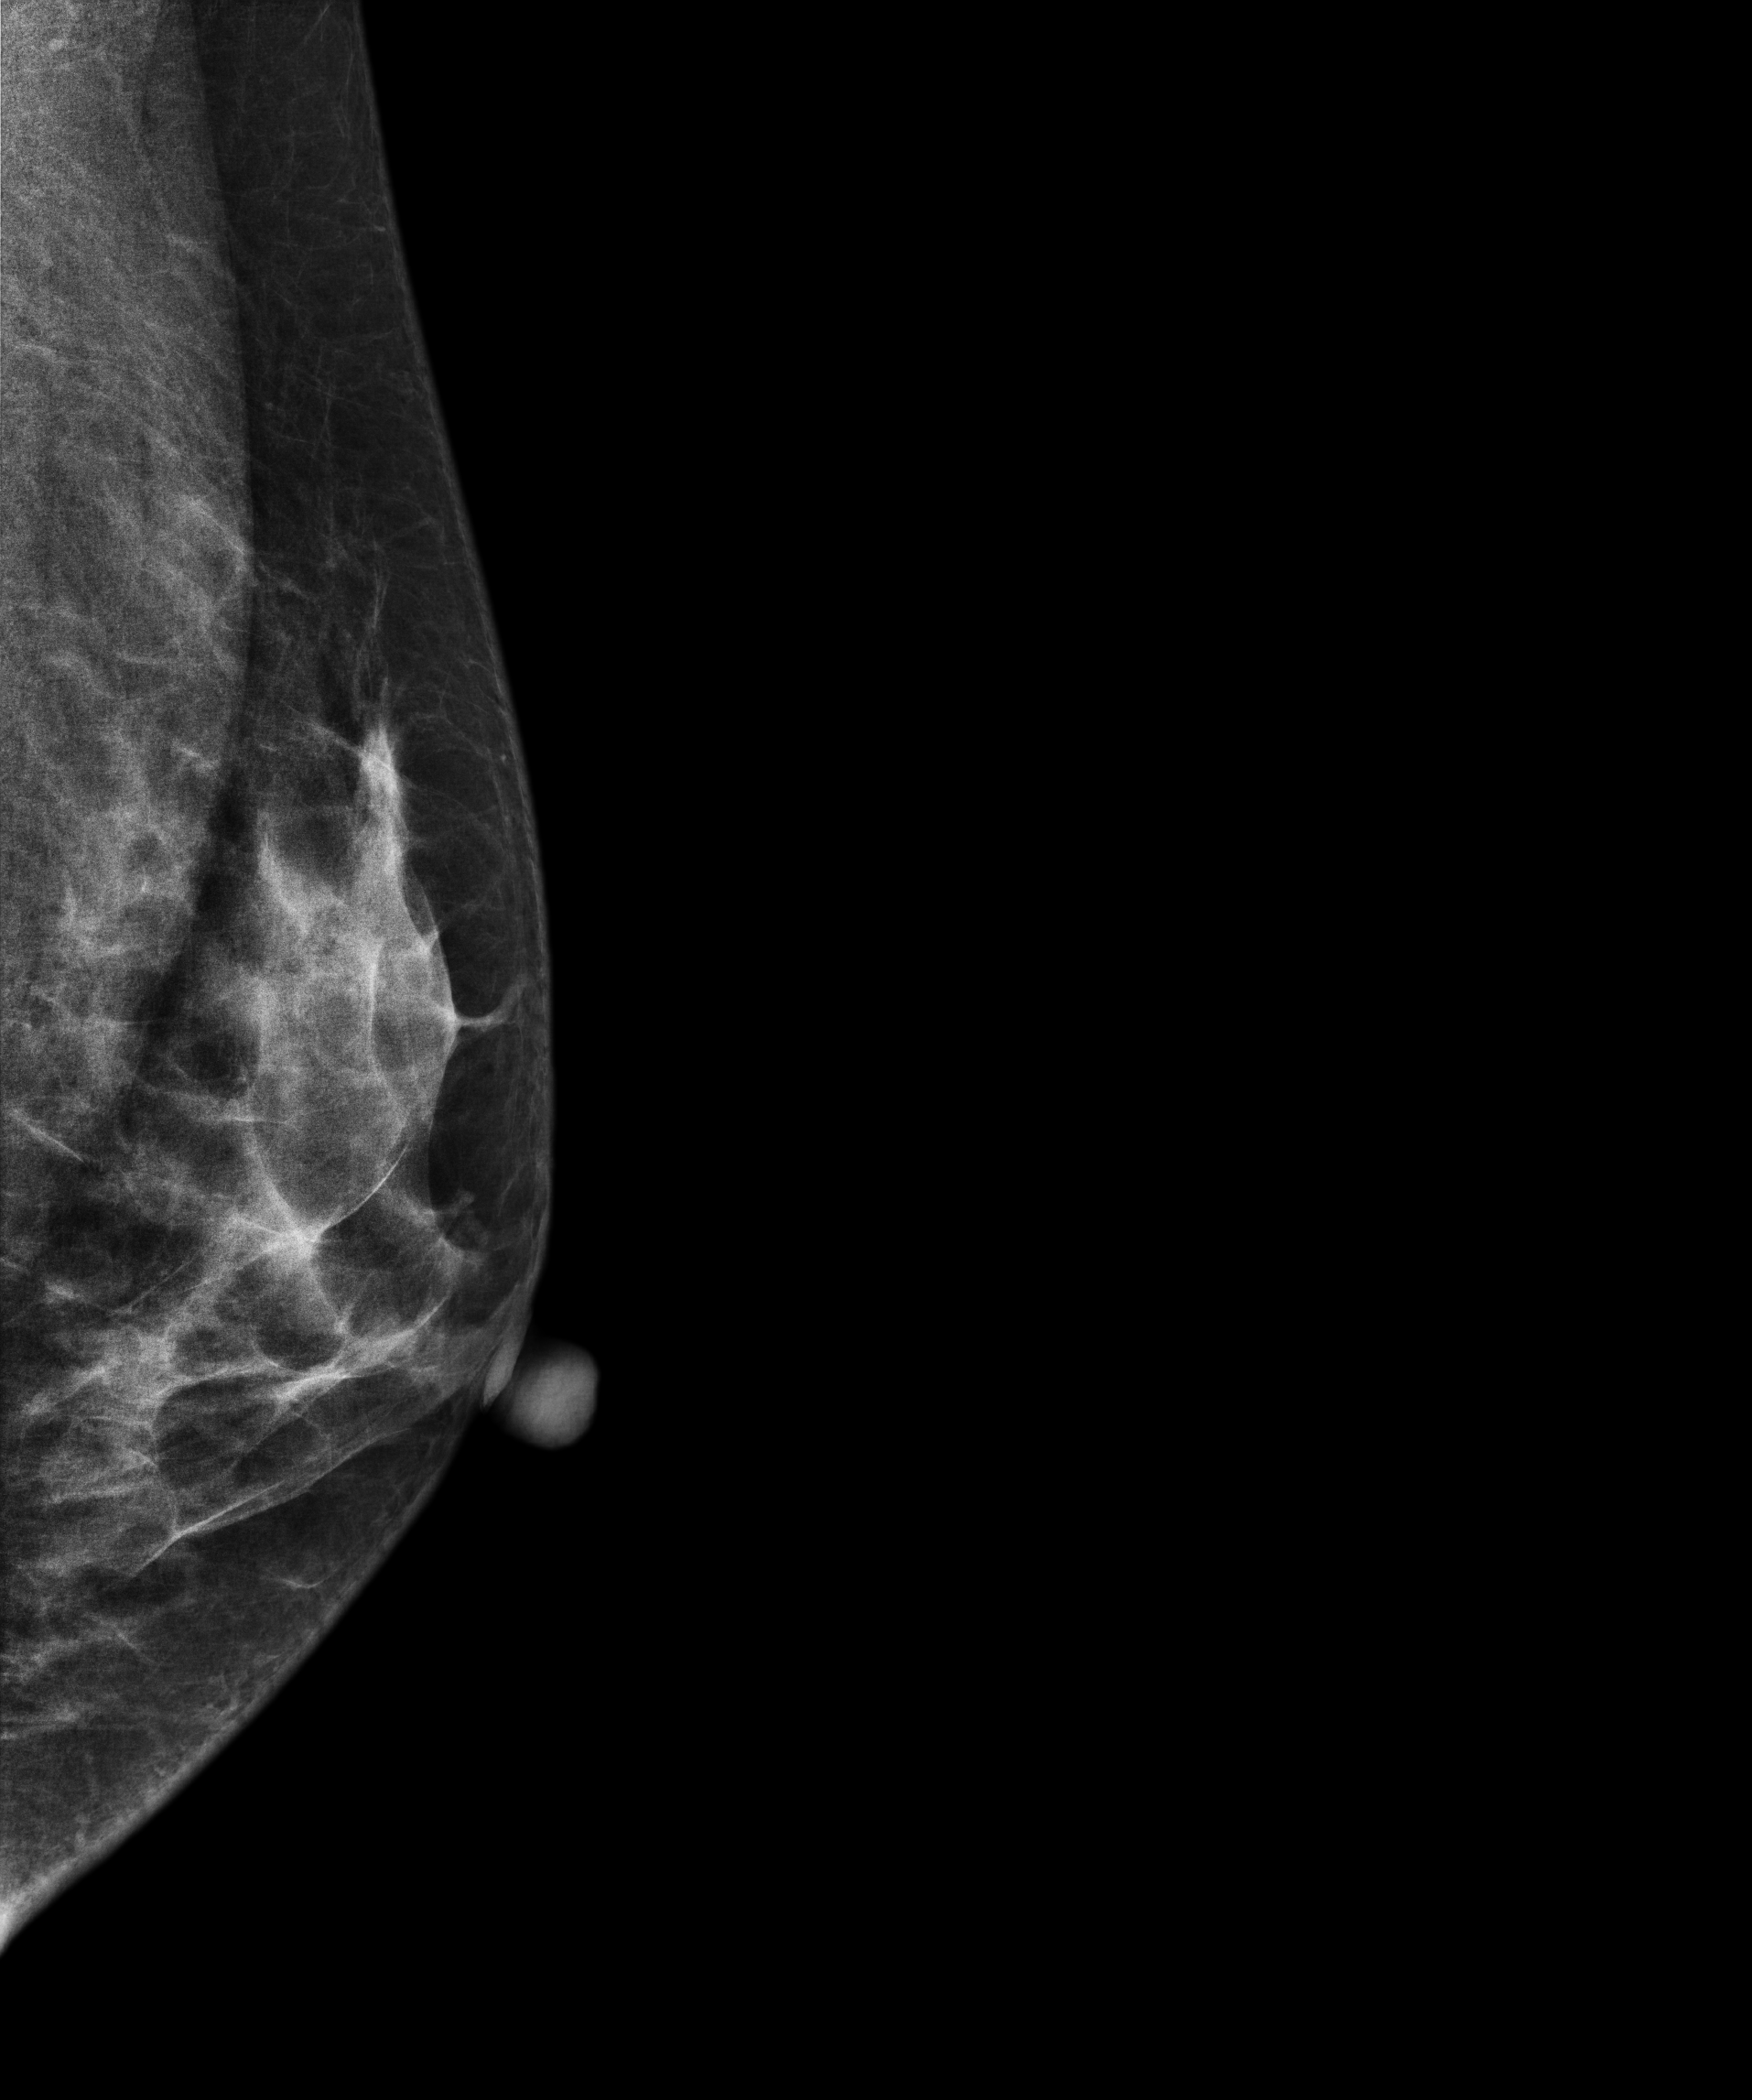
Digital mammography. Left breast, MLO projection. 44-year-old patient.
Contralateral breast — no documented abnormality on this side.